Mammogram — left CC. 50 y/o patient.
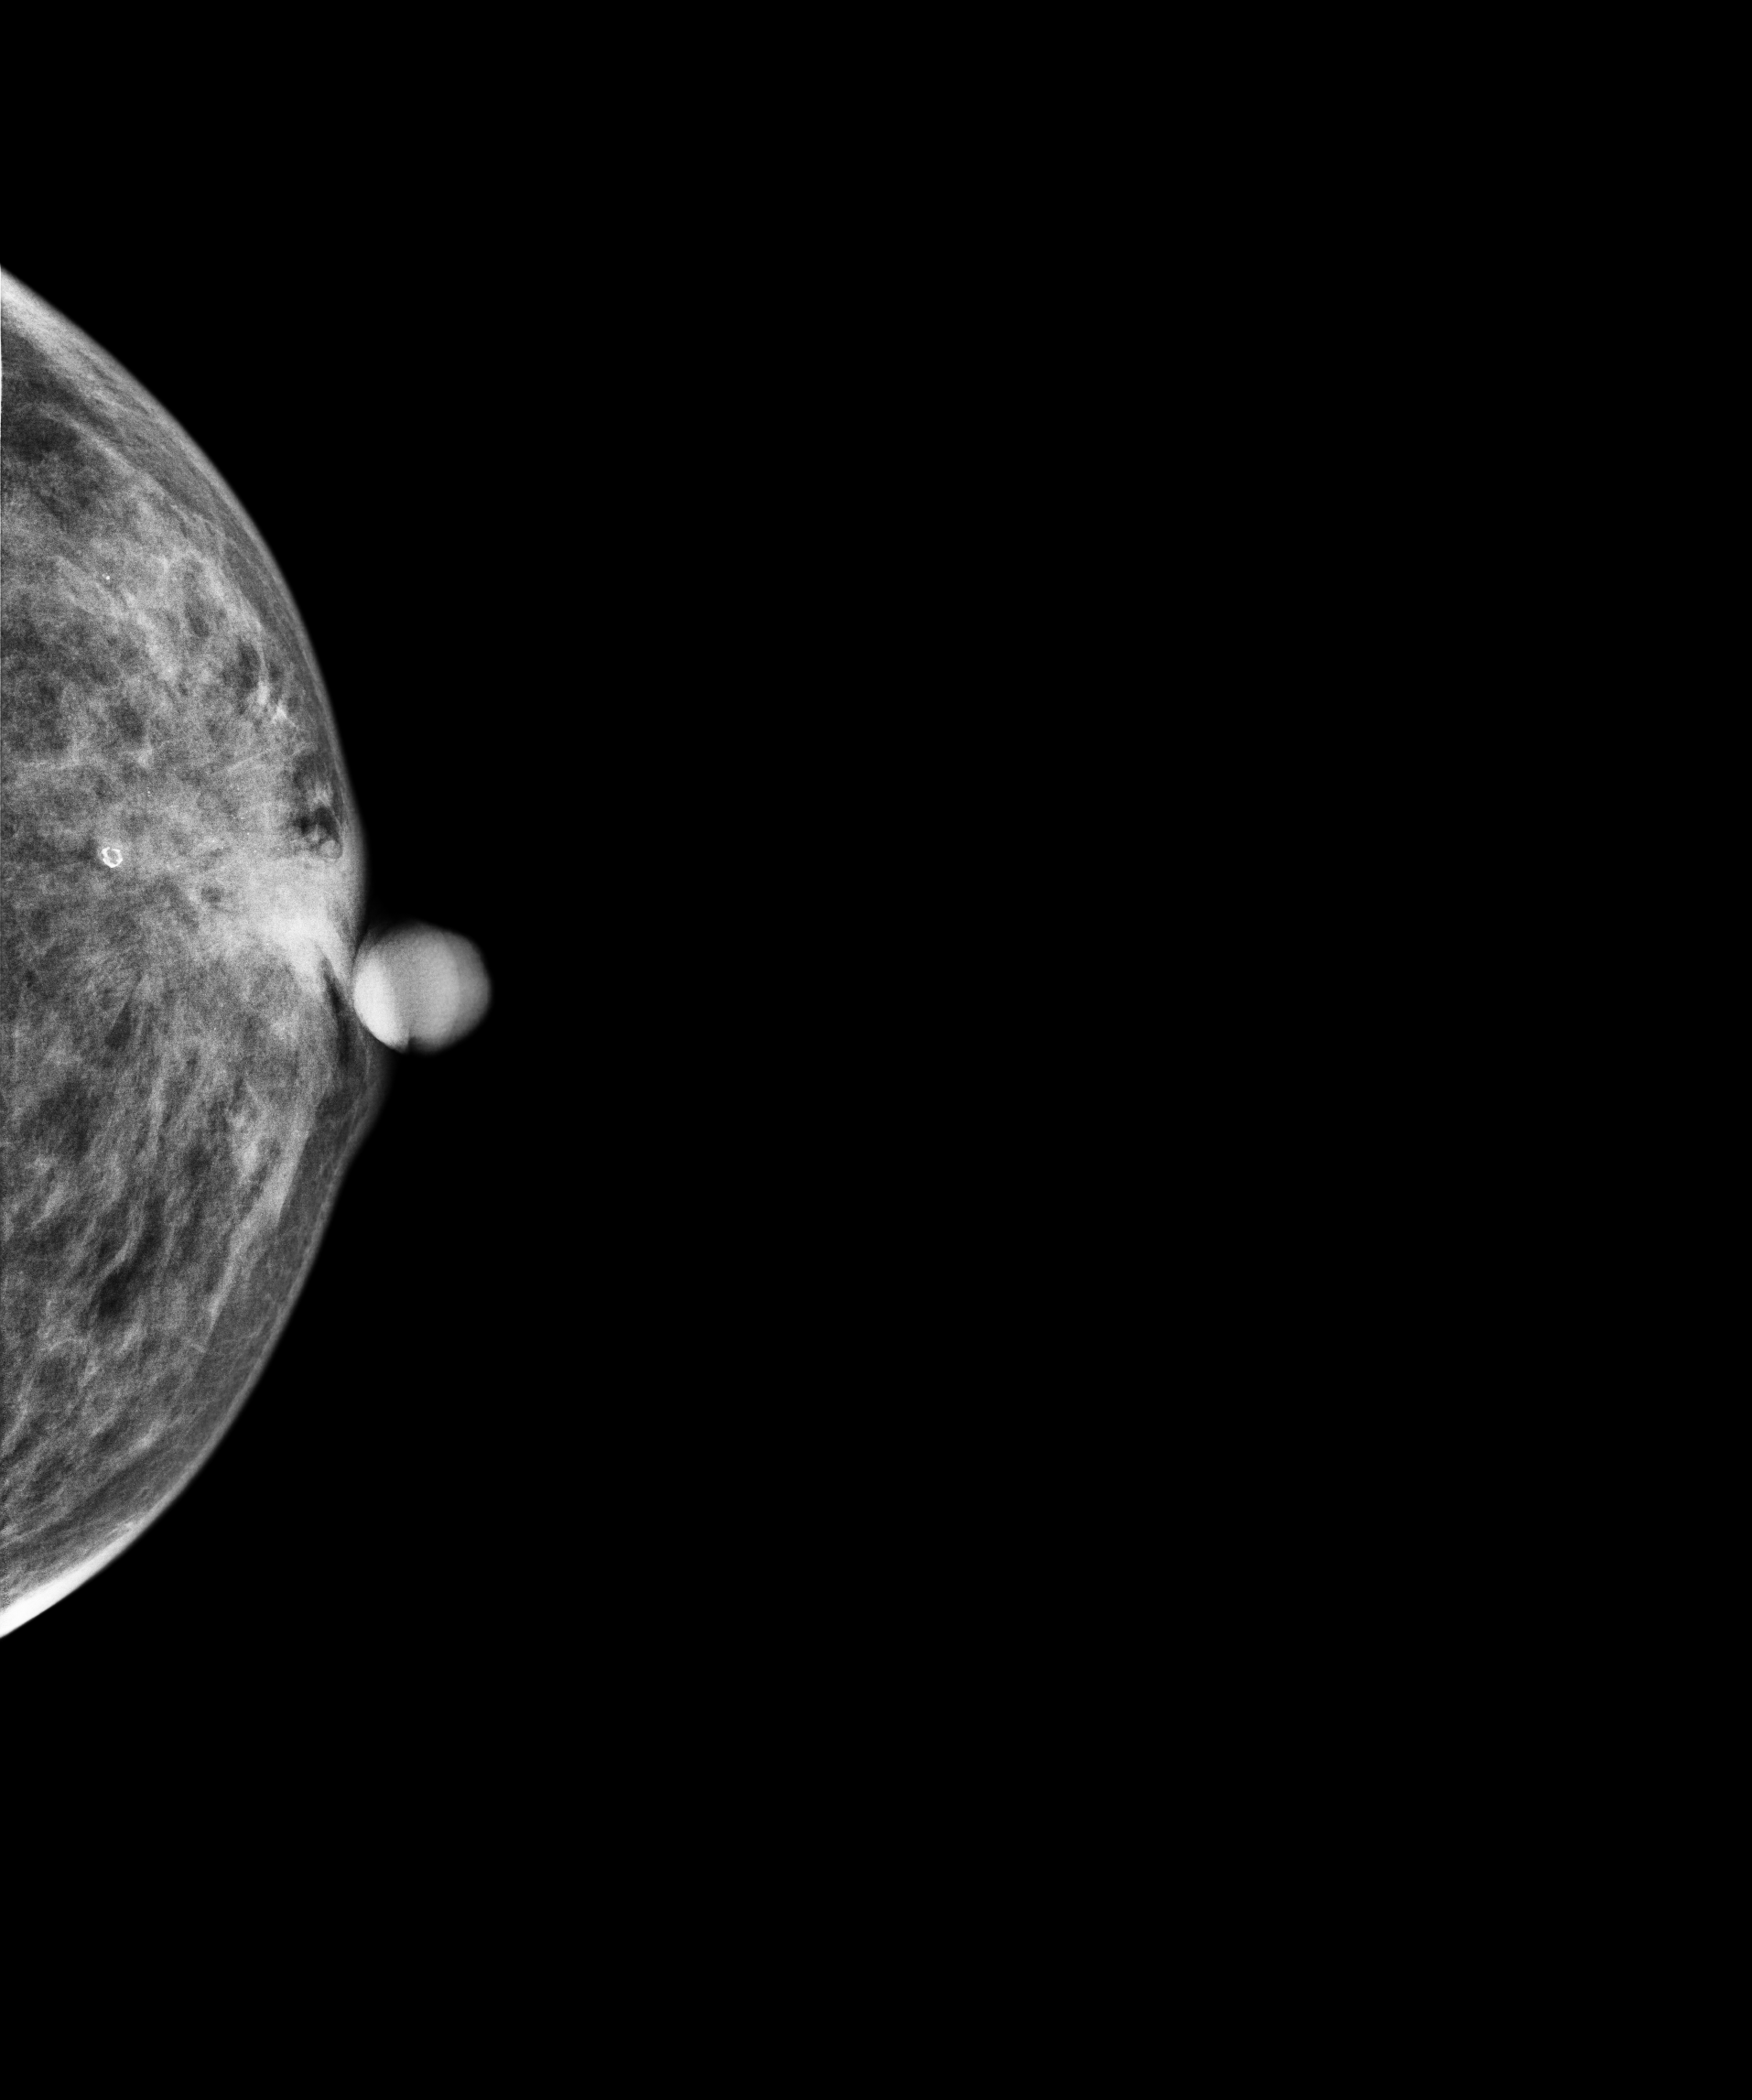
This breast has a mass and calcifications, biopsy-confirmed malignant.